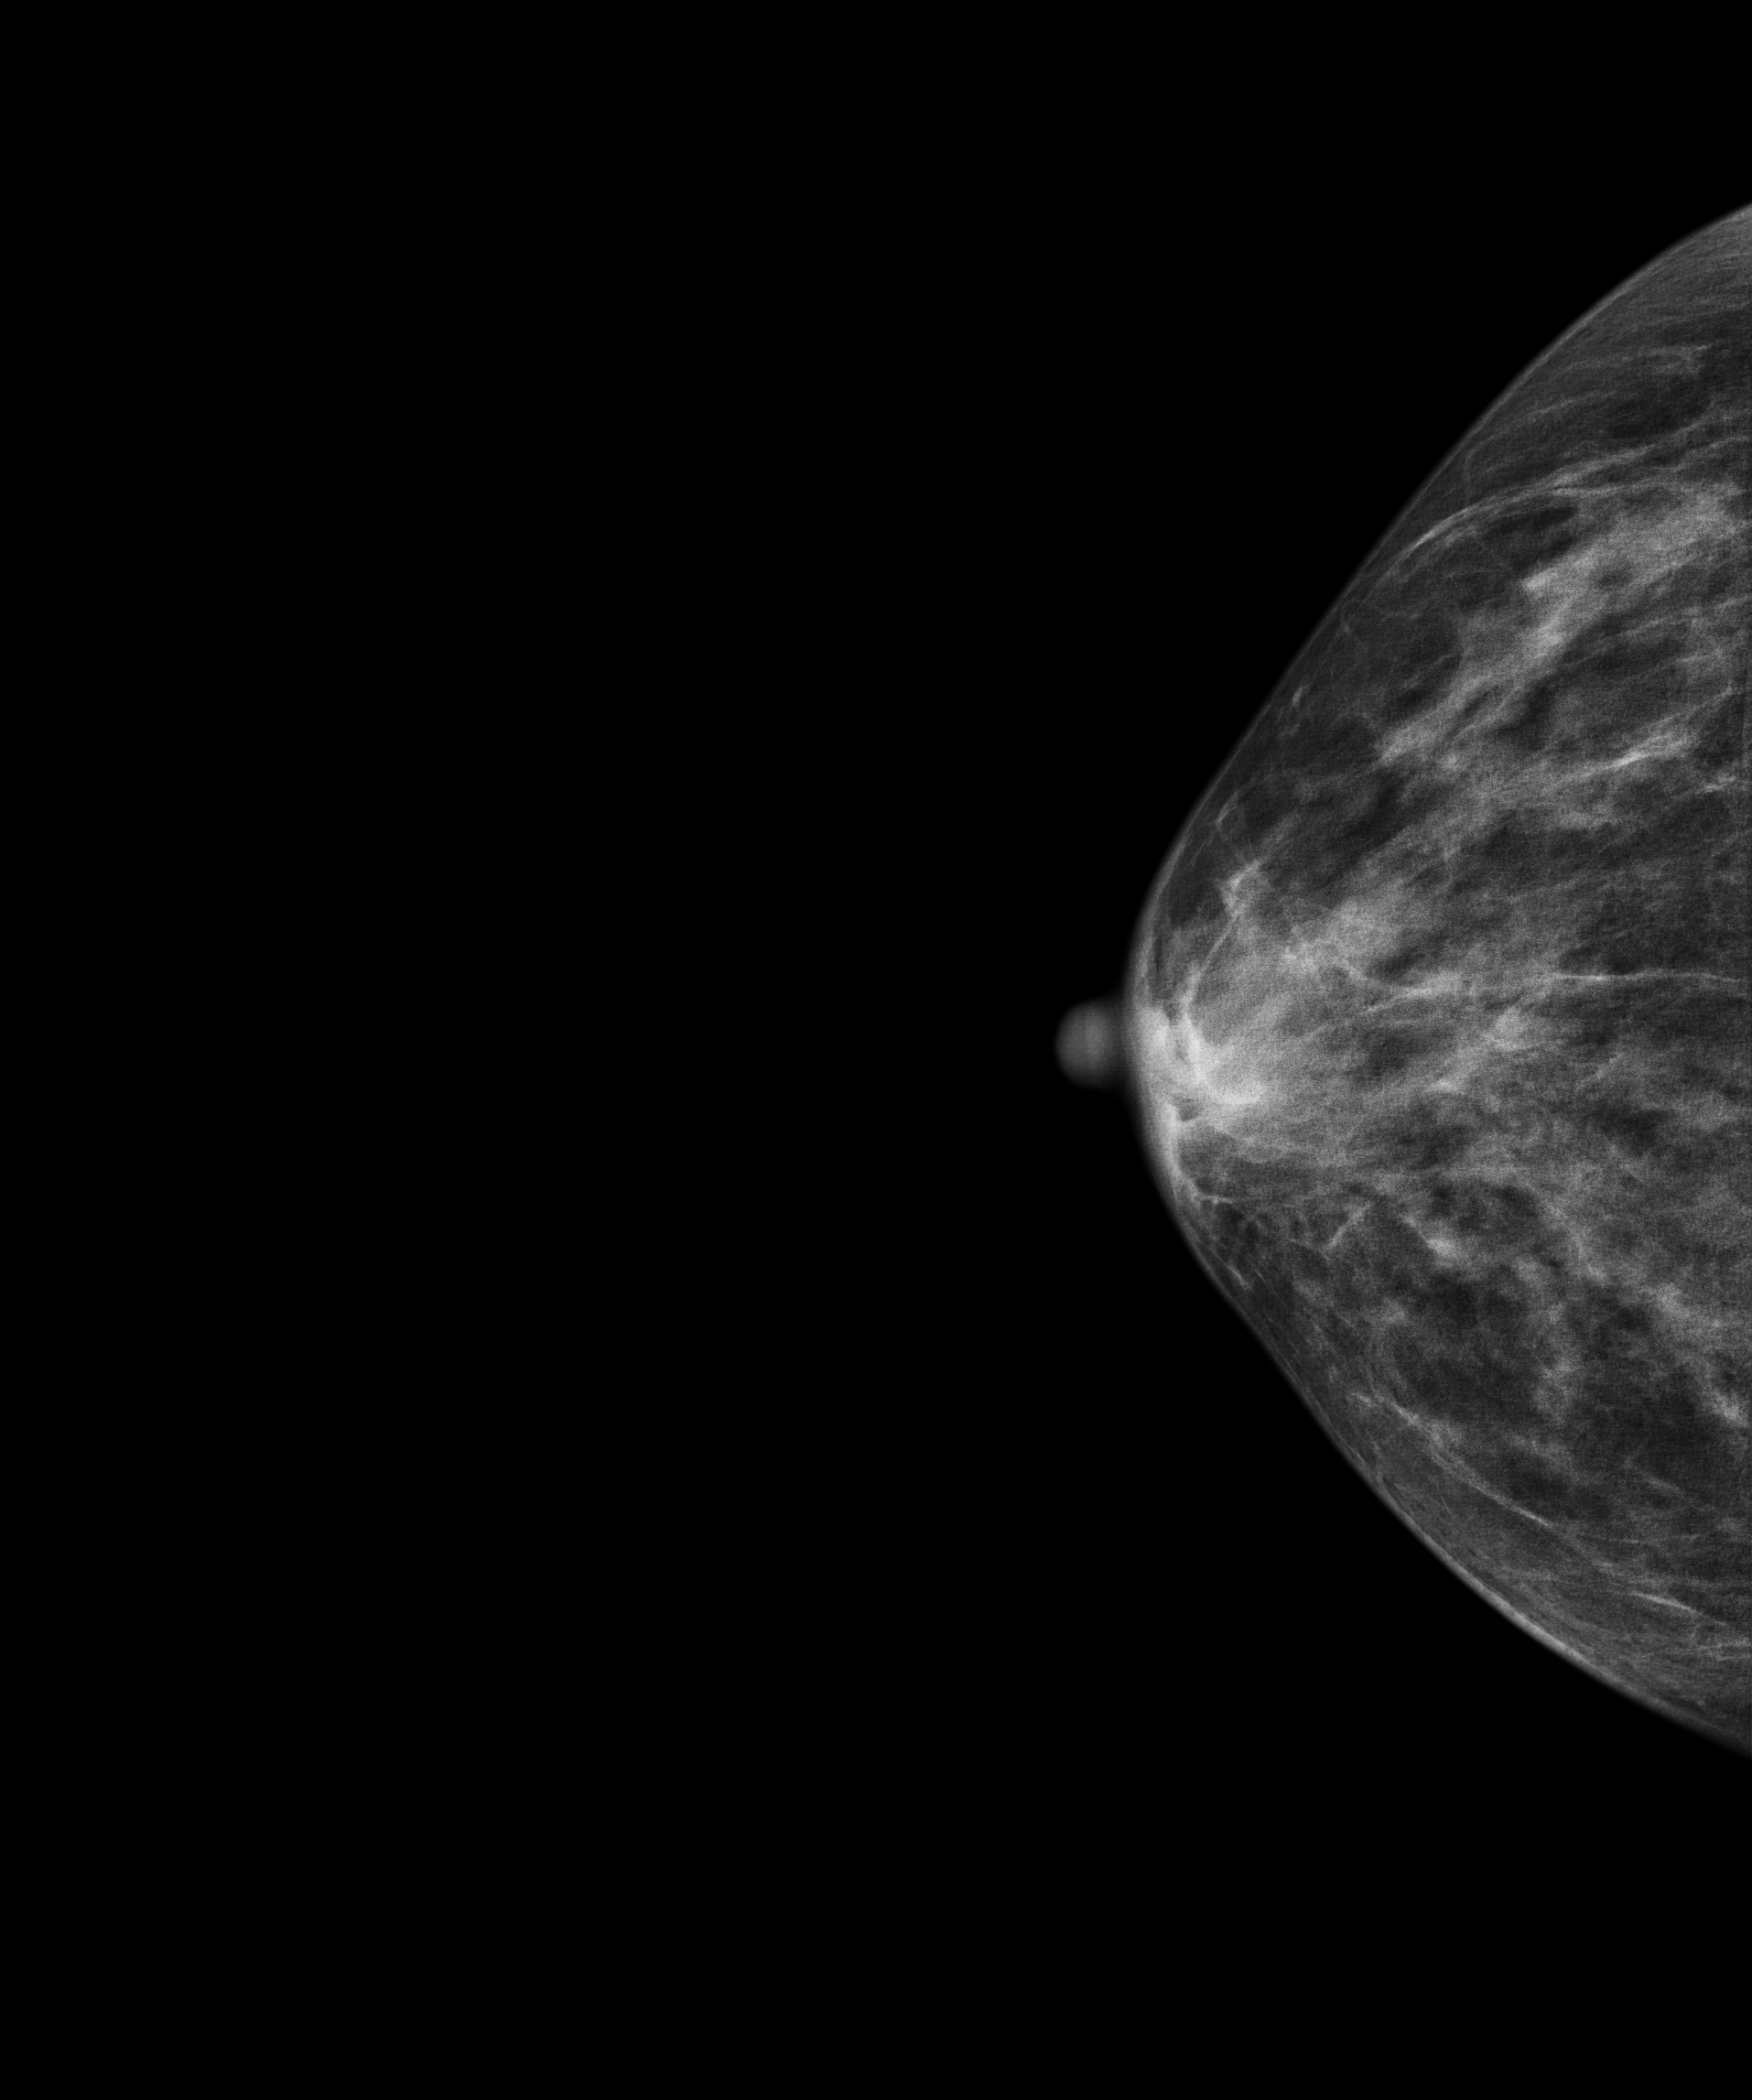
Right-breast mammogram, cranio-caudal. Patient age 59.
Contralateral breast — no documented abnormality on this side.